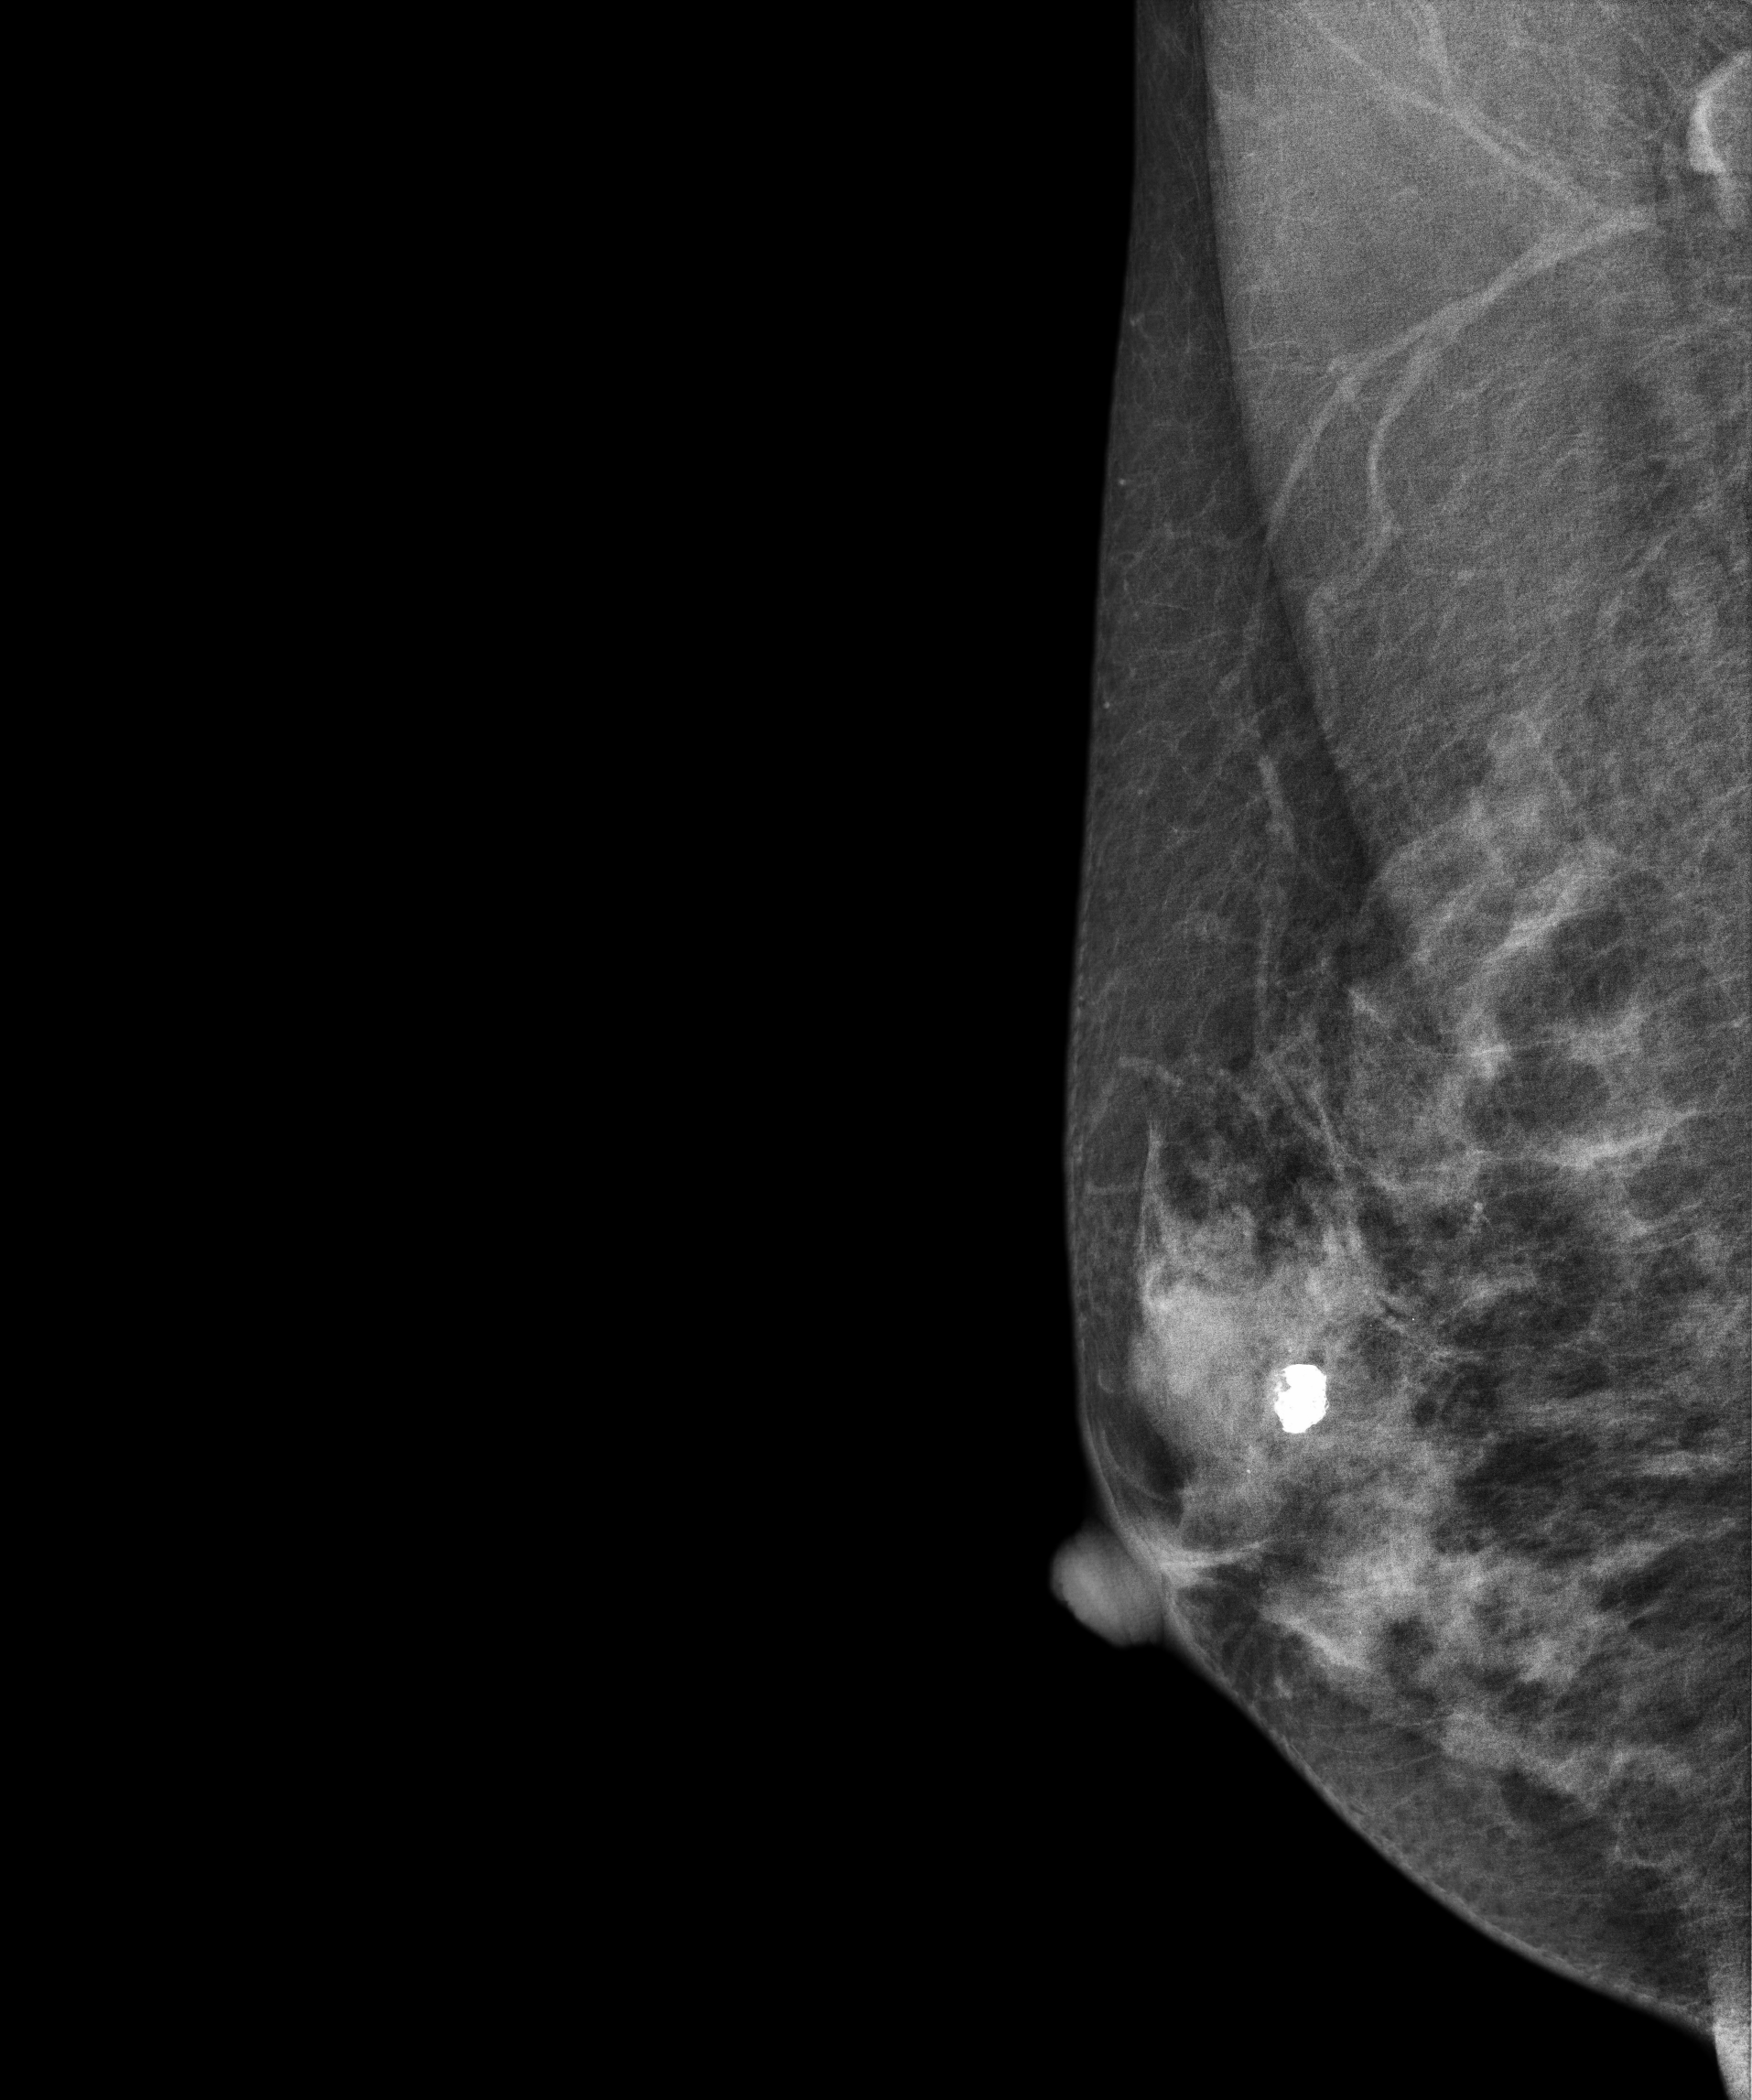
Mammogram, right breast, medio-lateral oblique view. 47 y/o patient.
This breast has calcifications, pathology-confirmed benign.